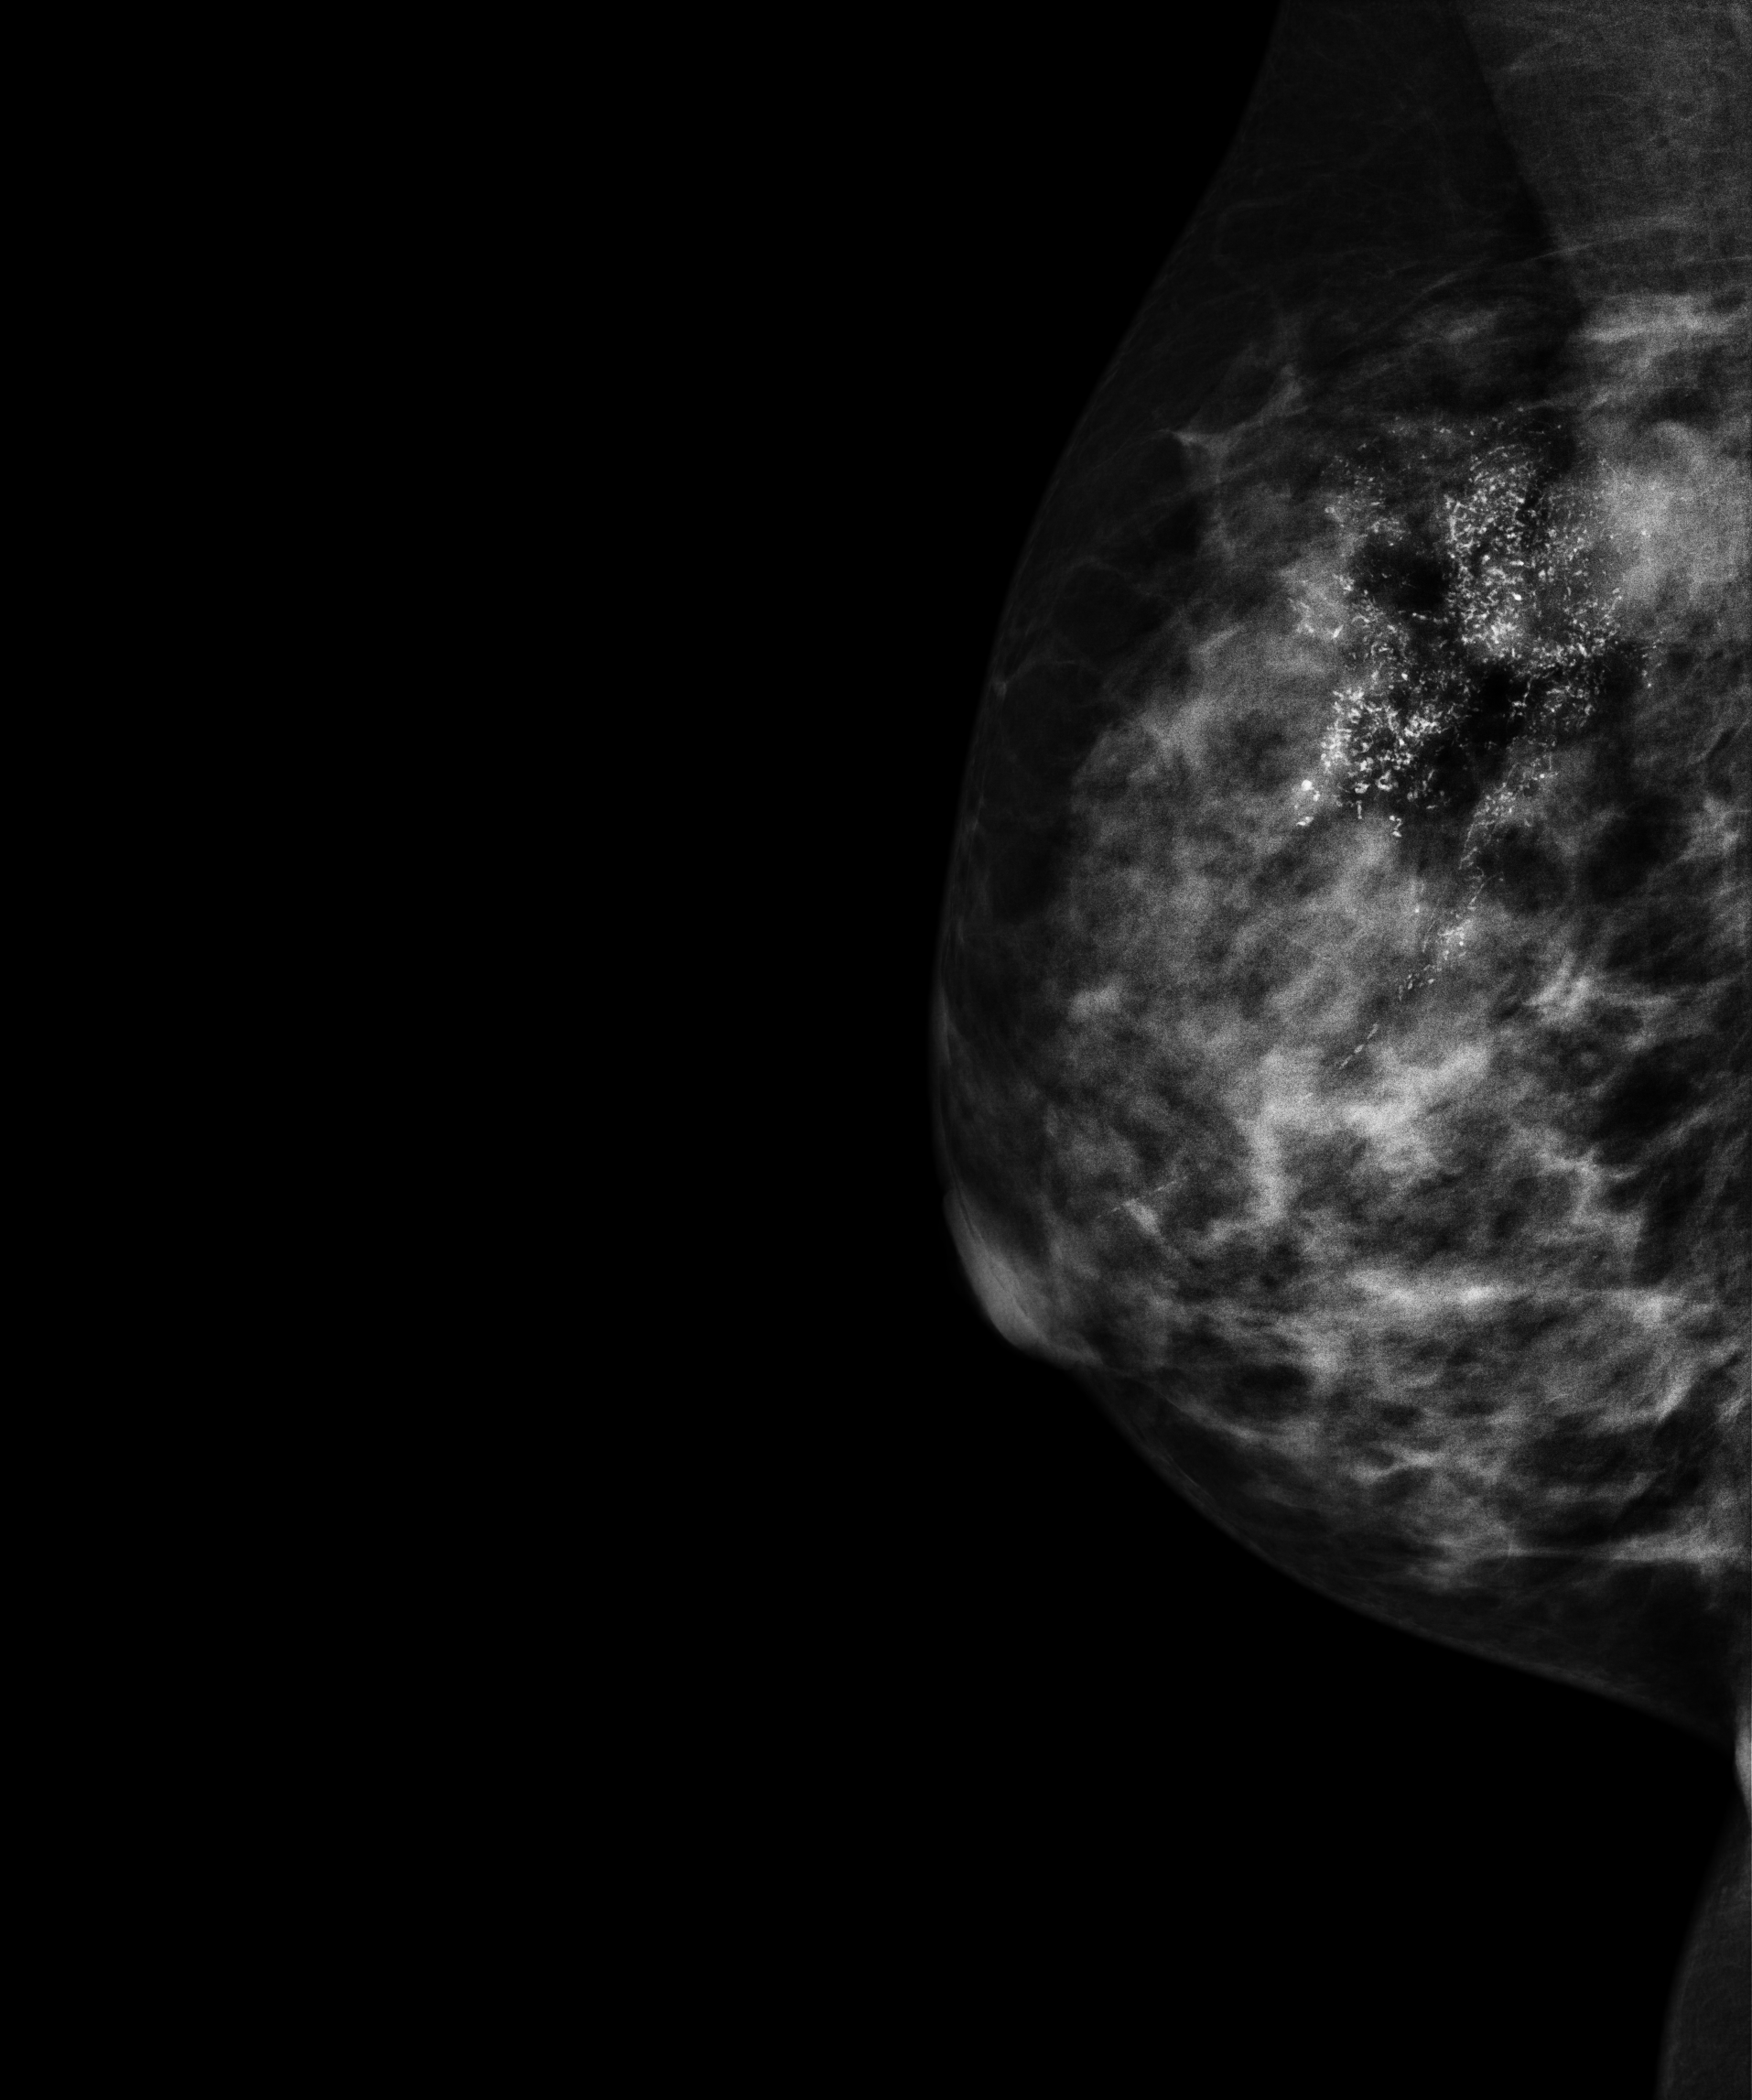
Mammogram — right MLO. 40-year-old patient.
This breast has calcifications, biopsy-proven malignant.